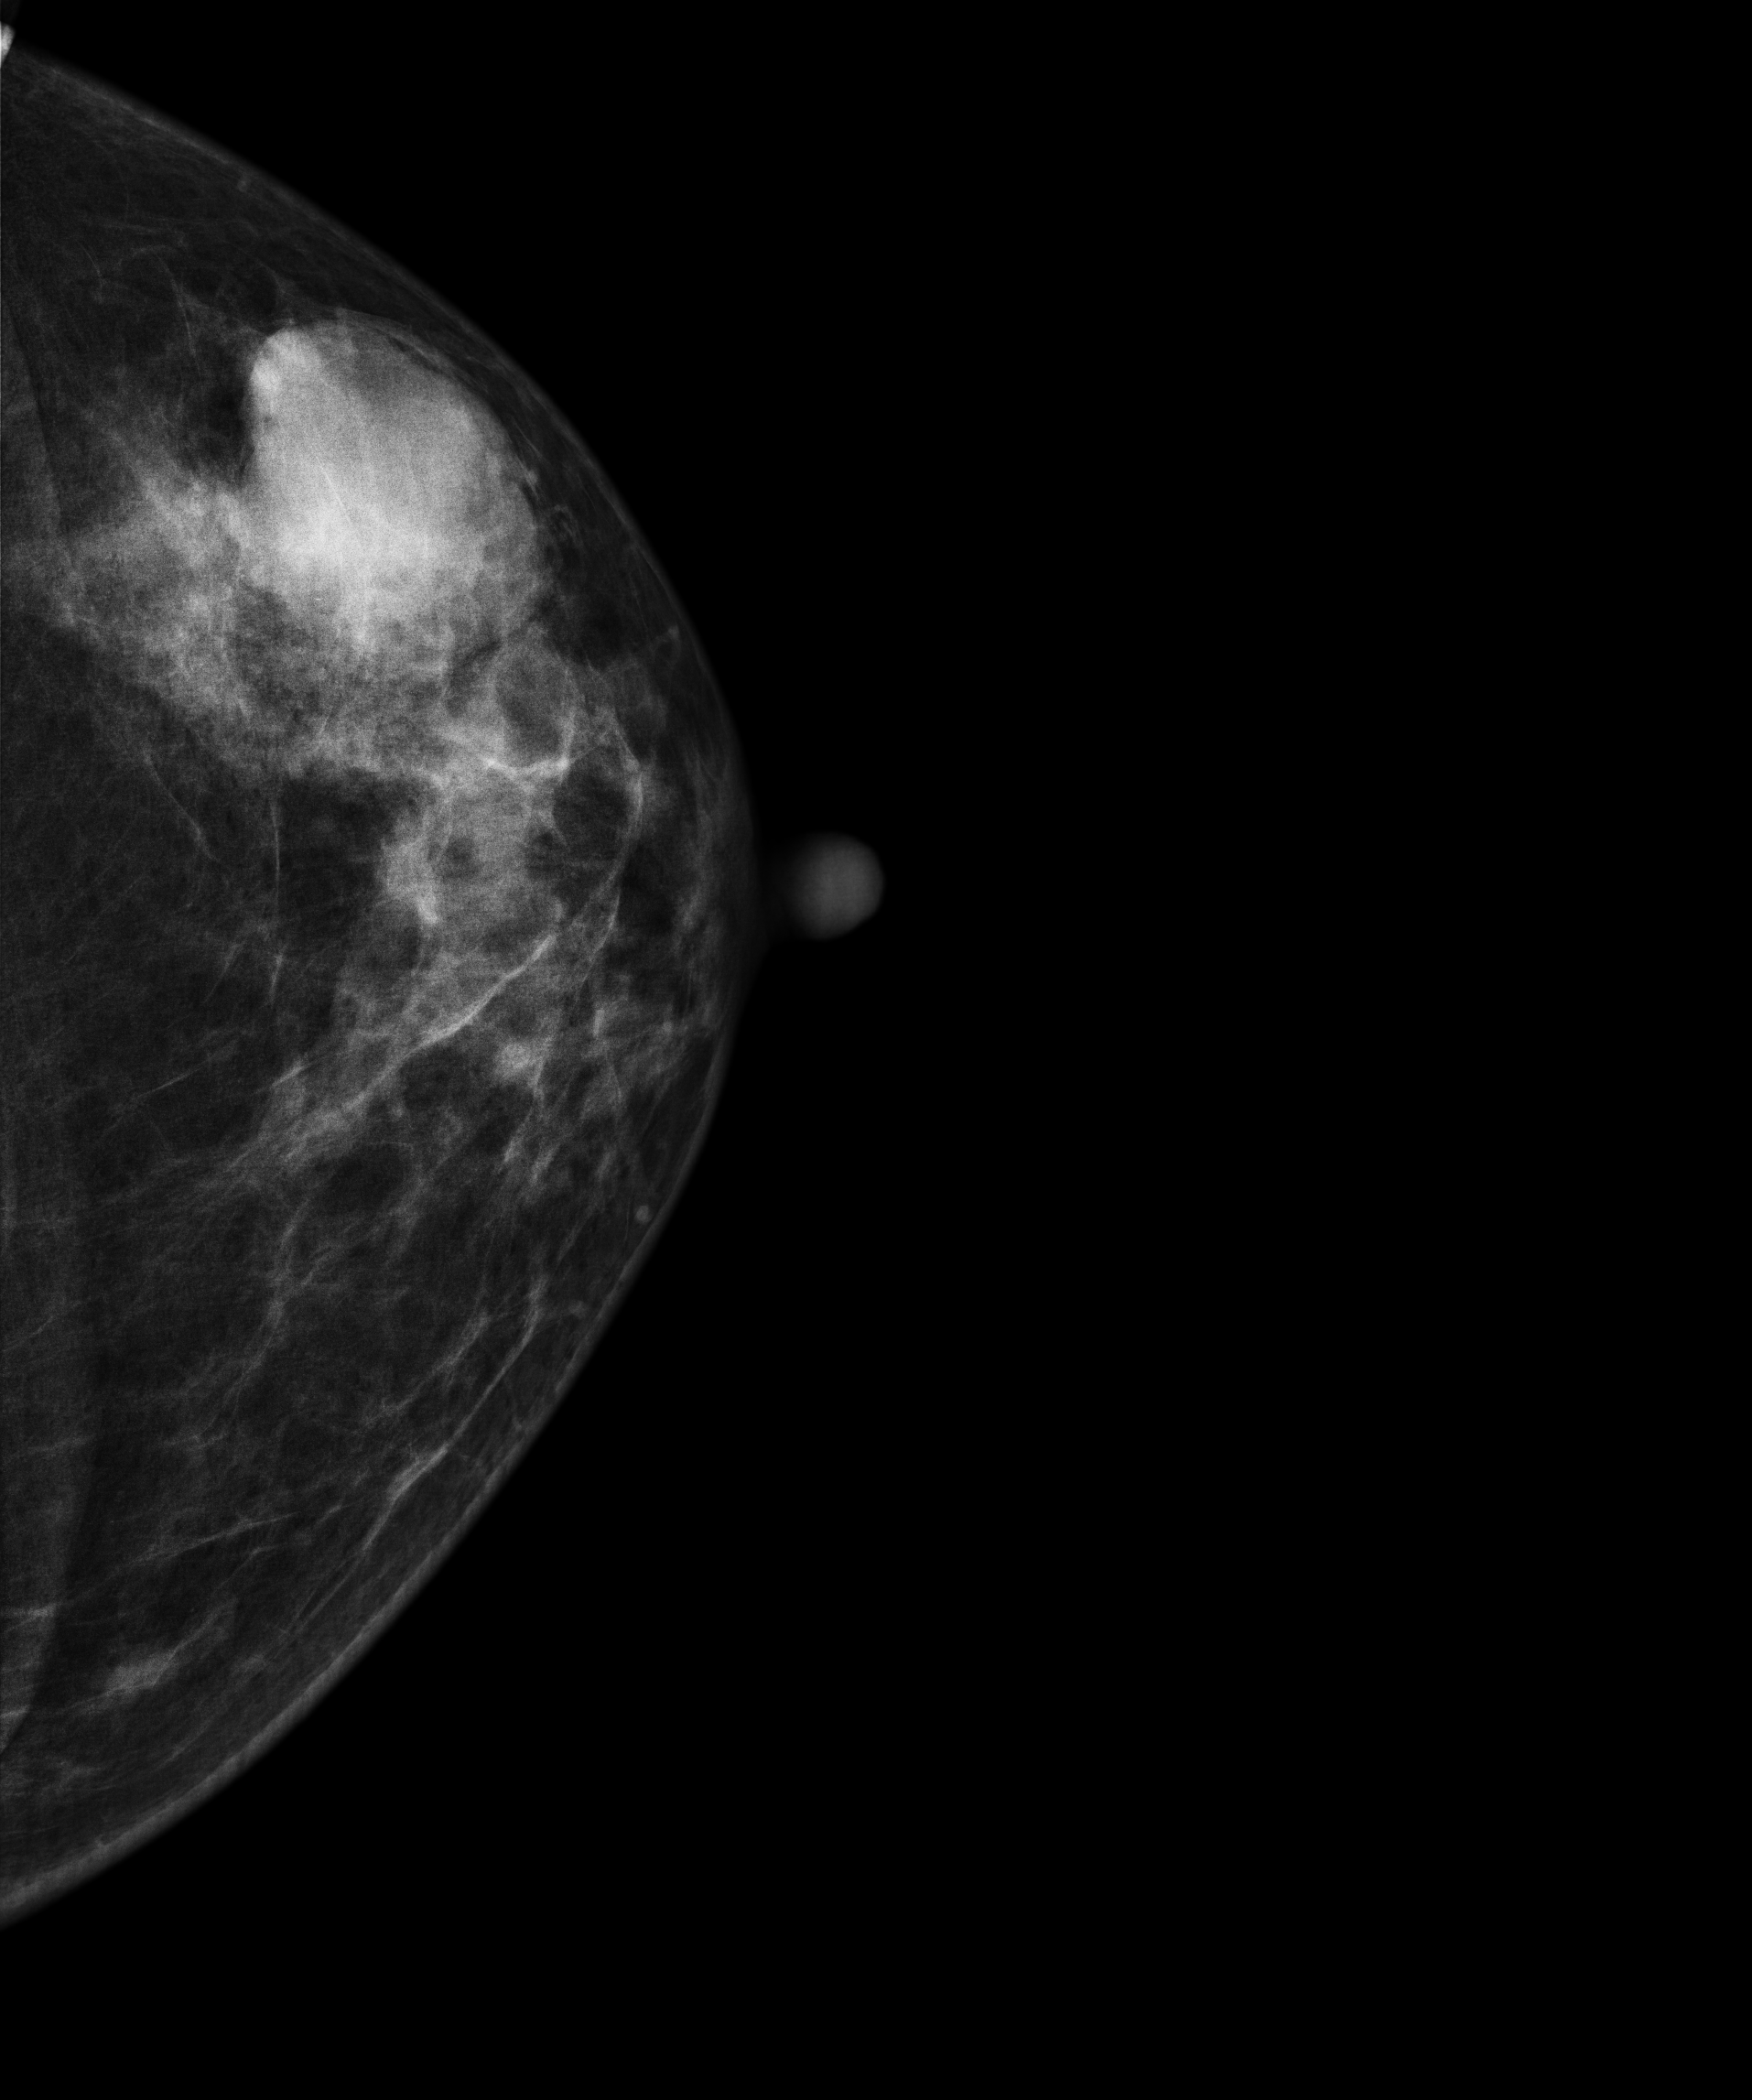
Digital mammography. Left breast, cranio-caudal projection. 50 y/o patient.
Contralateral breast — no documented abnormality on this side.